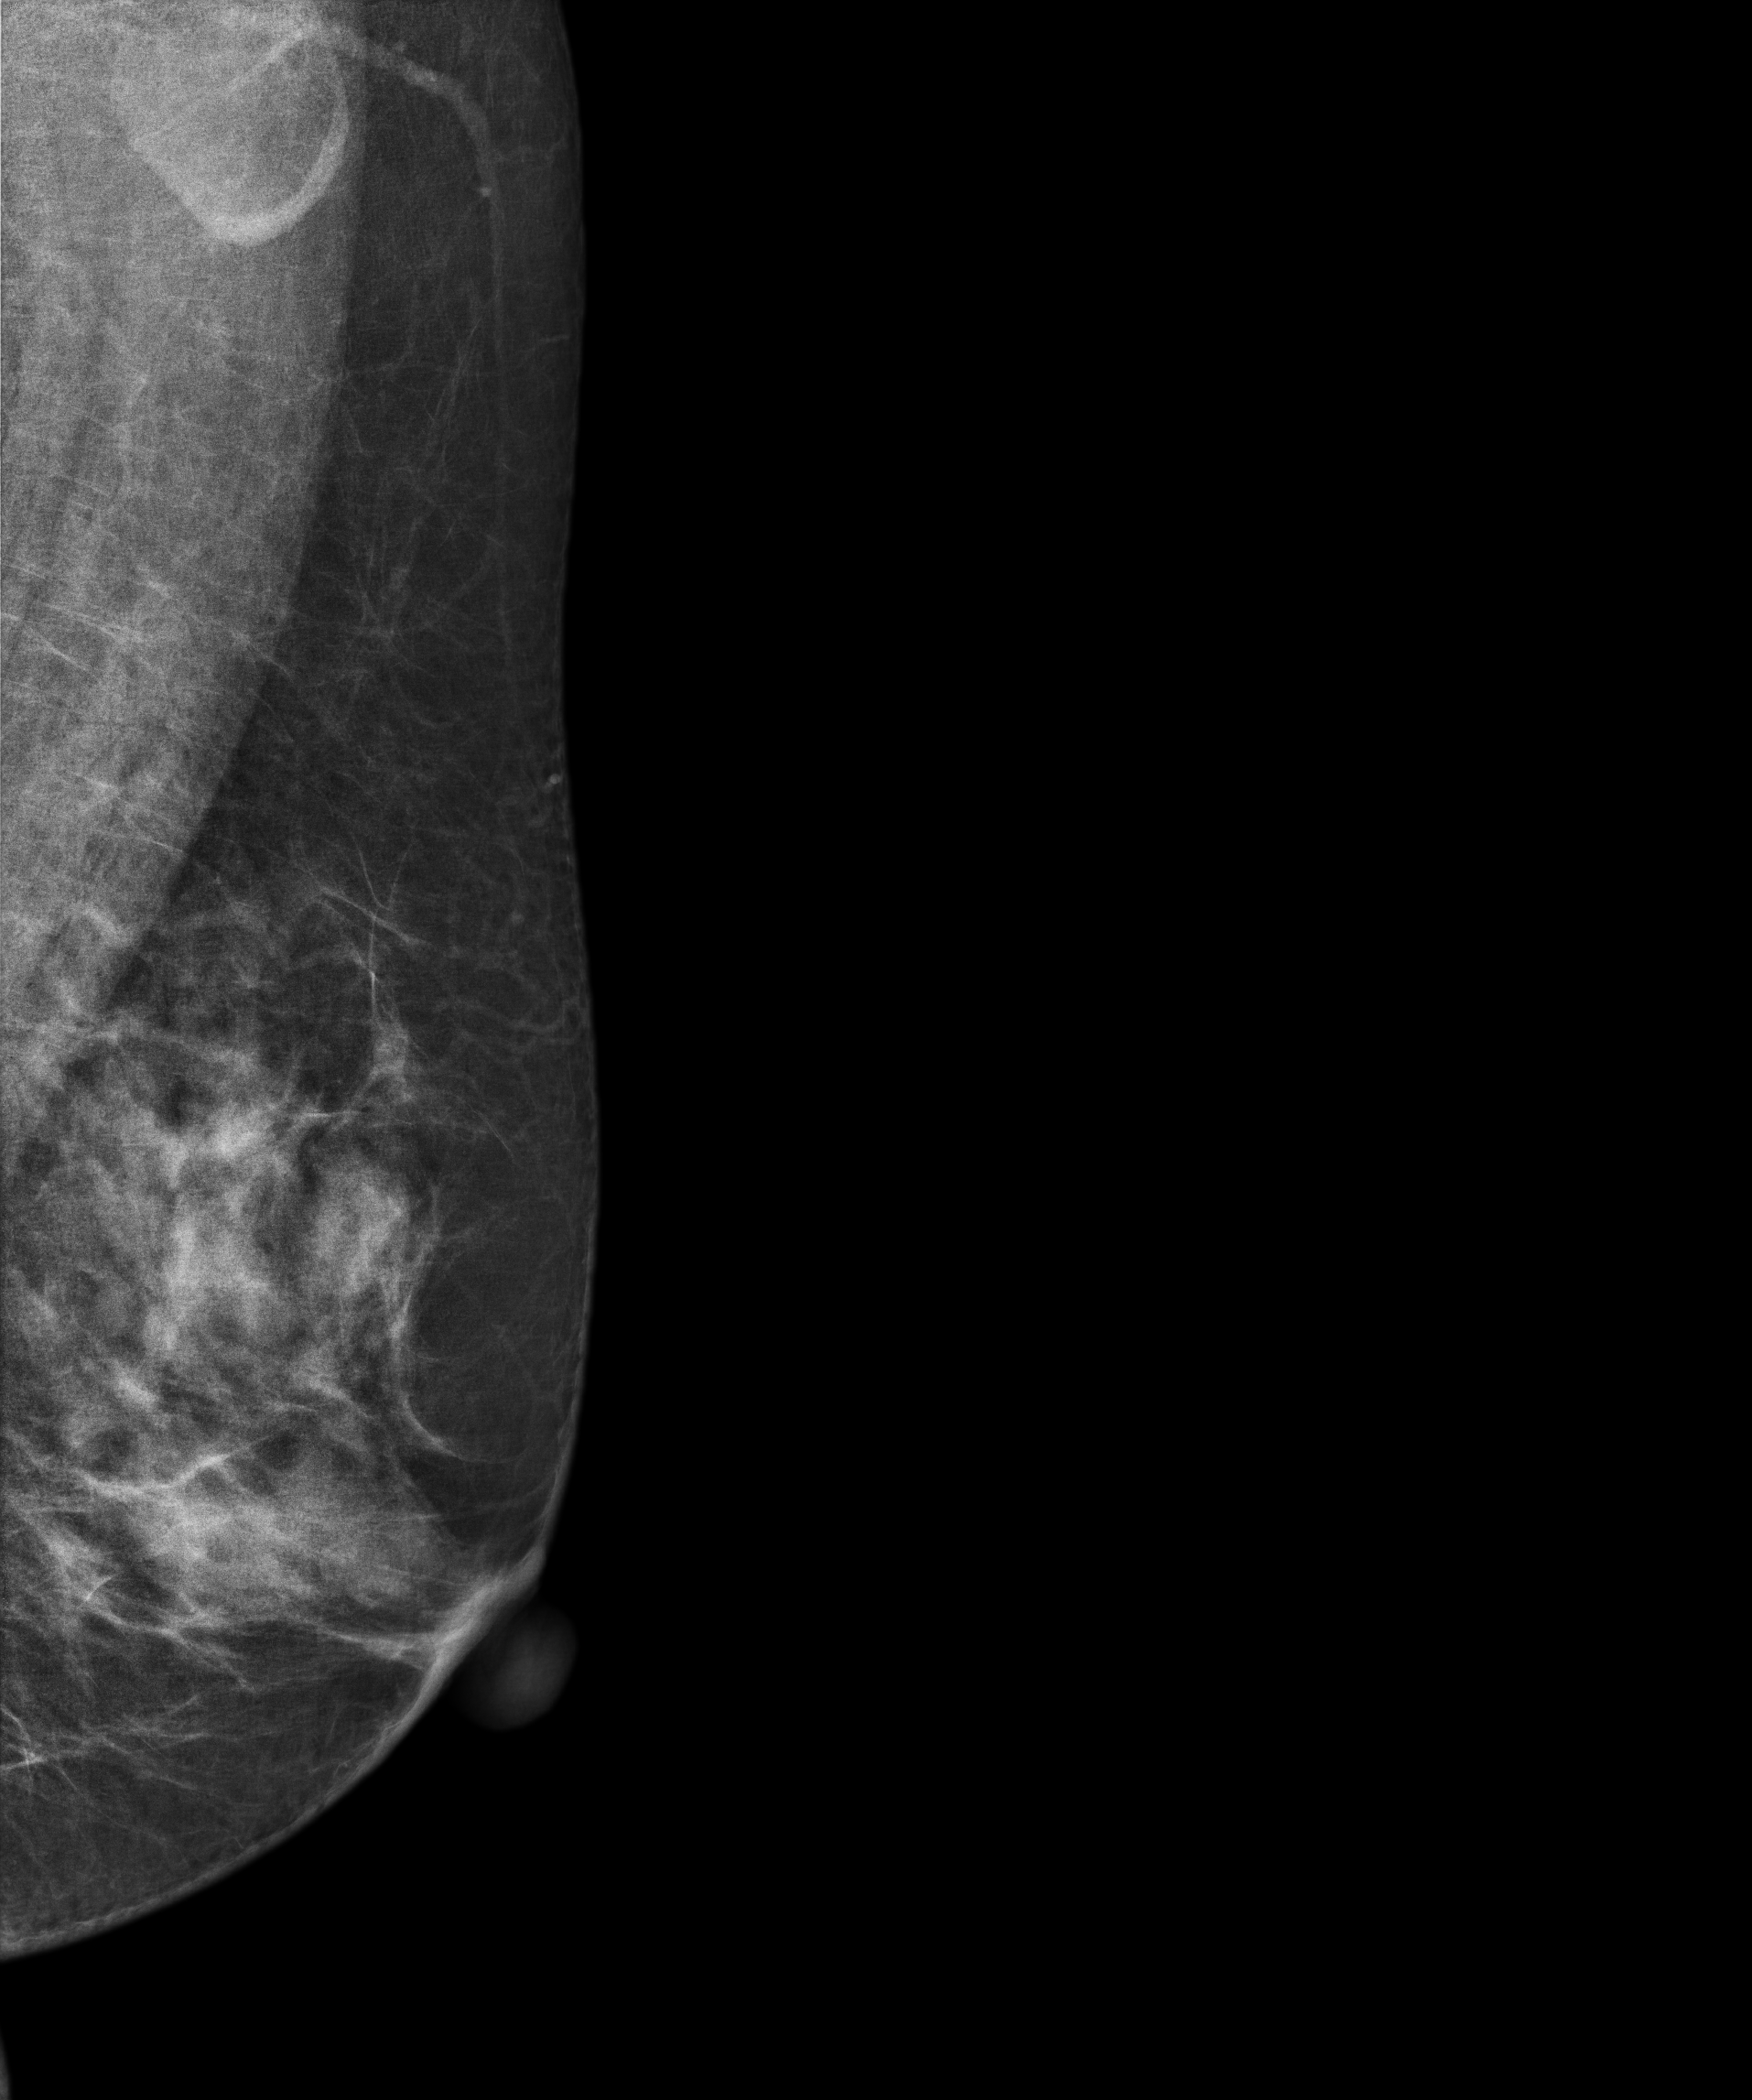
Mammogram — left MLO. Patient age 50.
Contralateral breast — no documented abnormality on this side.